Mammogram — left MLO. Patient age 41.
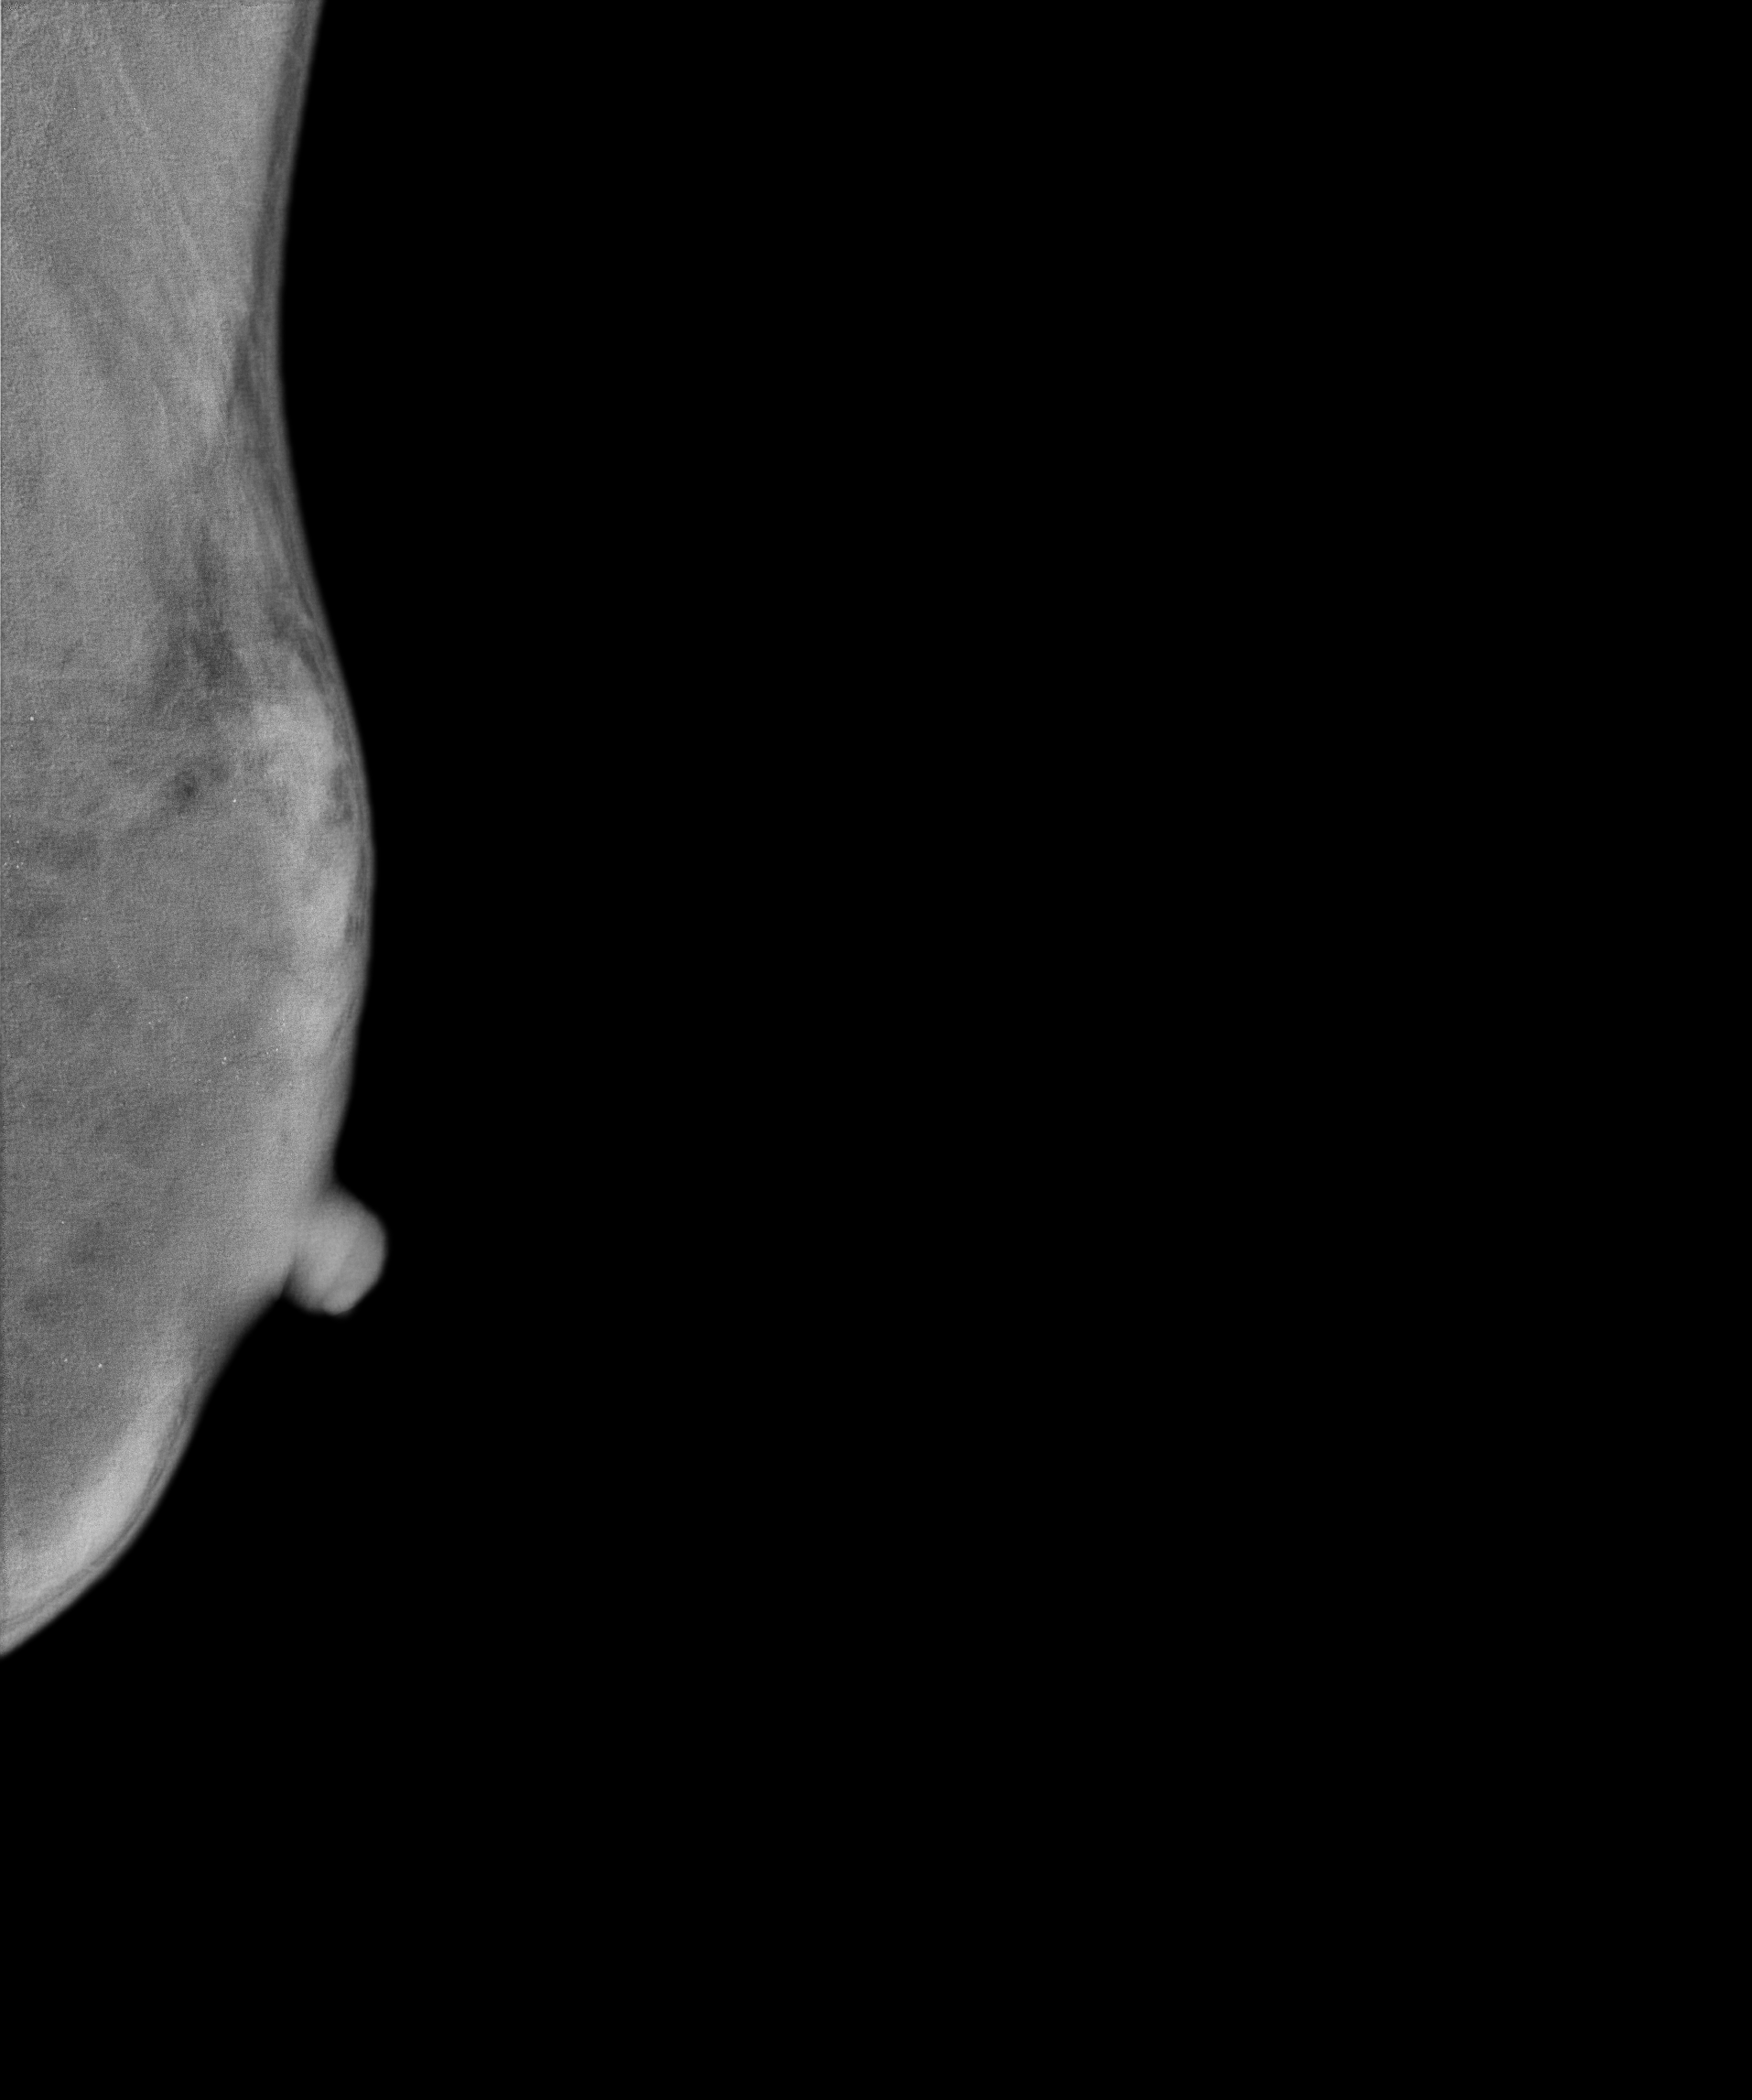
This breast has calcifications, biopsy-confirmed benign.